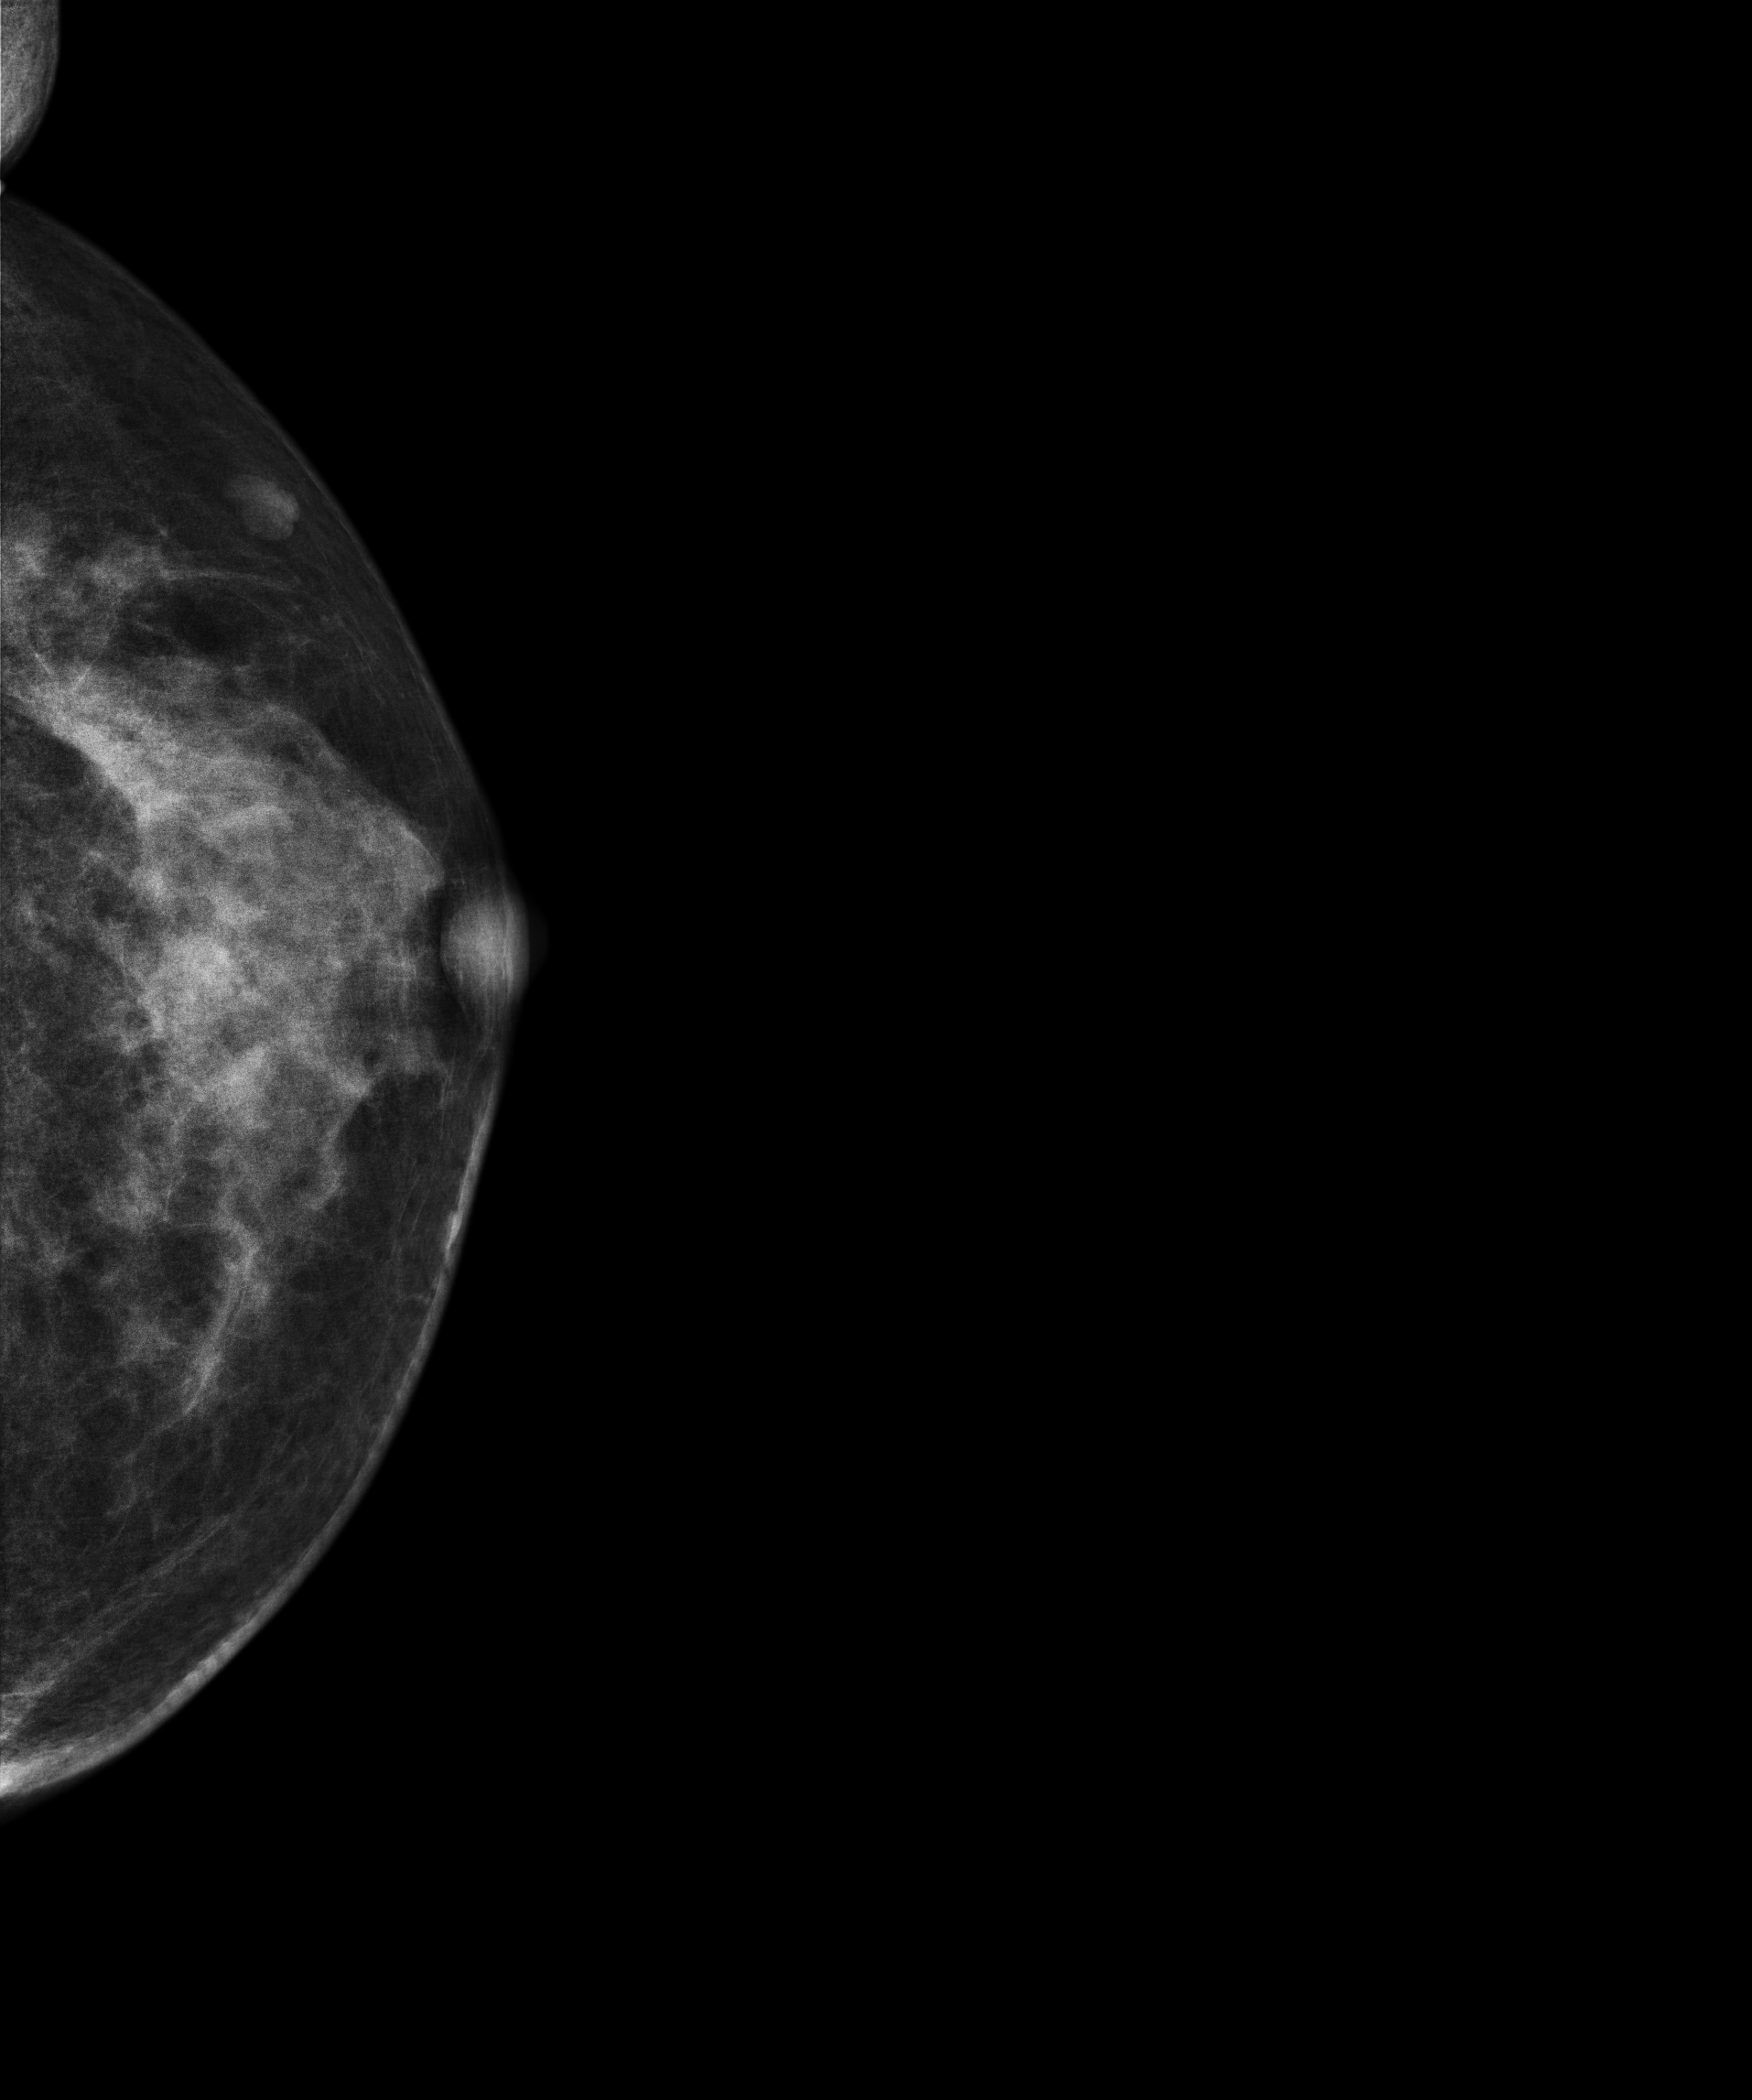
Digital mammography. Left breast, cranio-caudal projection. Patient age 59.
This breast has a mass, histologically confirmed benign.